Mammogram, right breast, MLO view. Patient age 39.
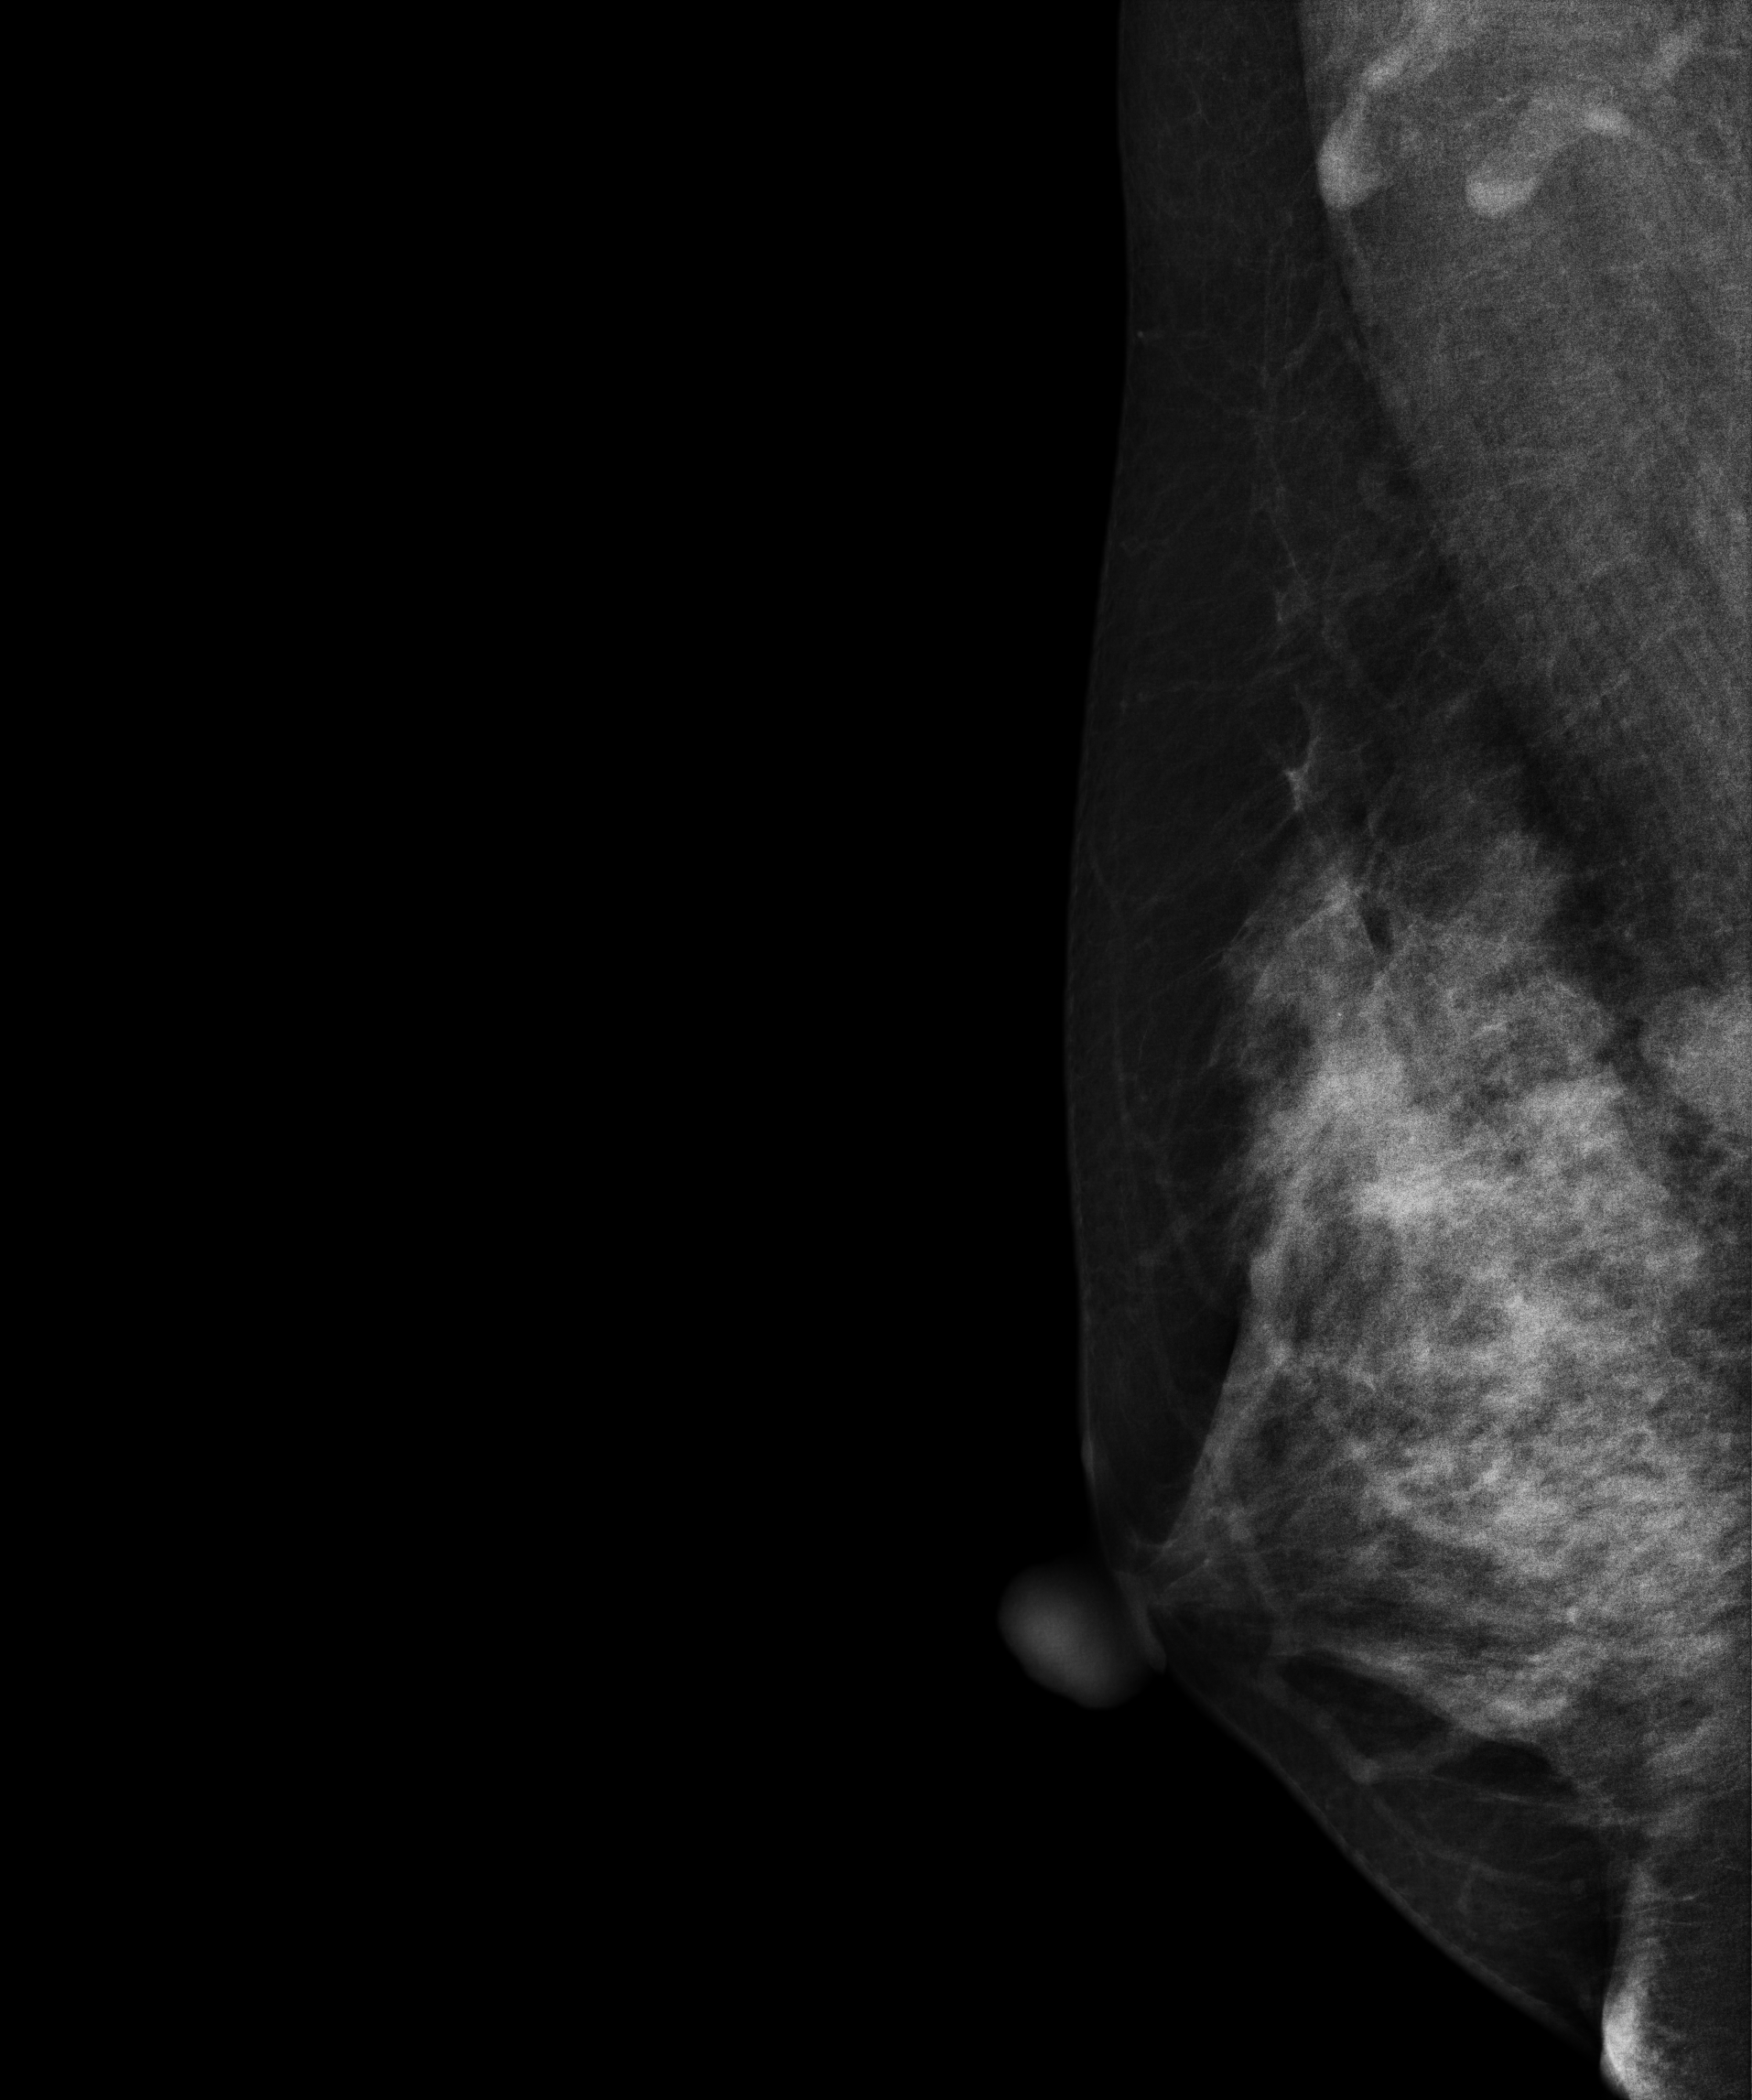
This breast has a mass, pathology-confirmed malignant. Molecular subtype: luminal B.